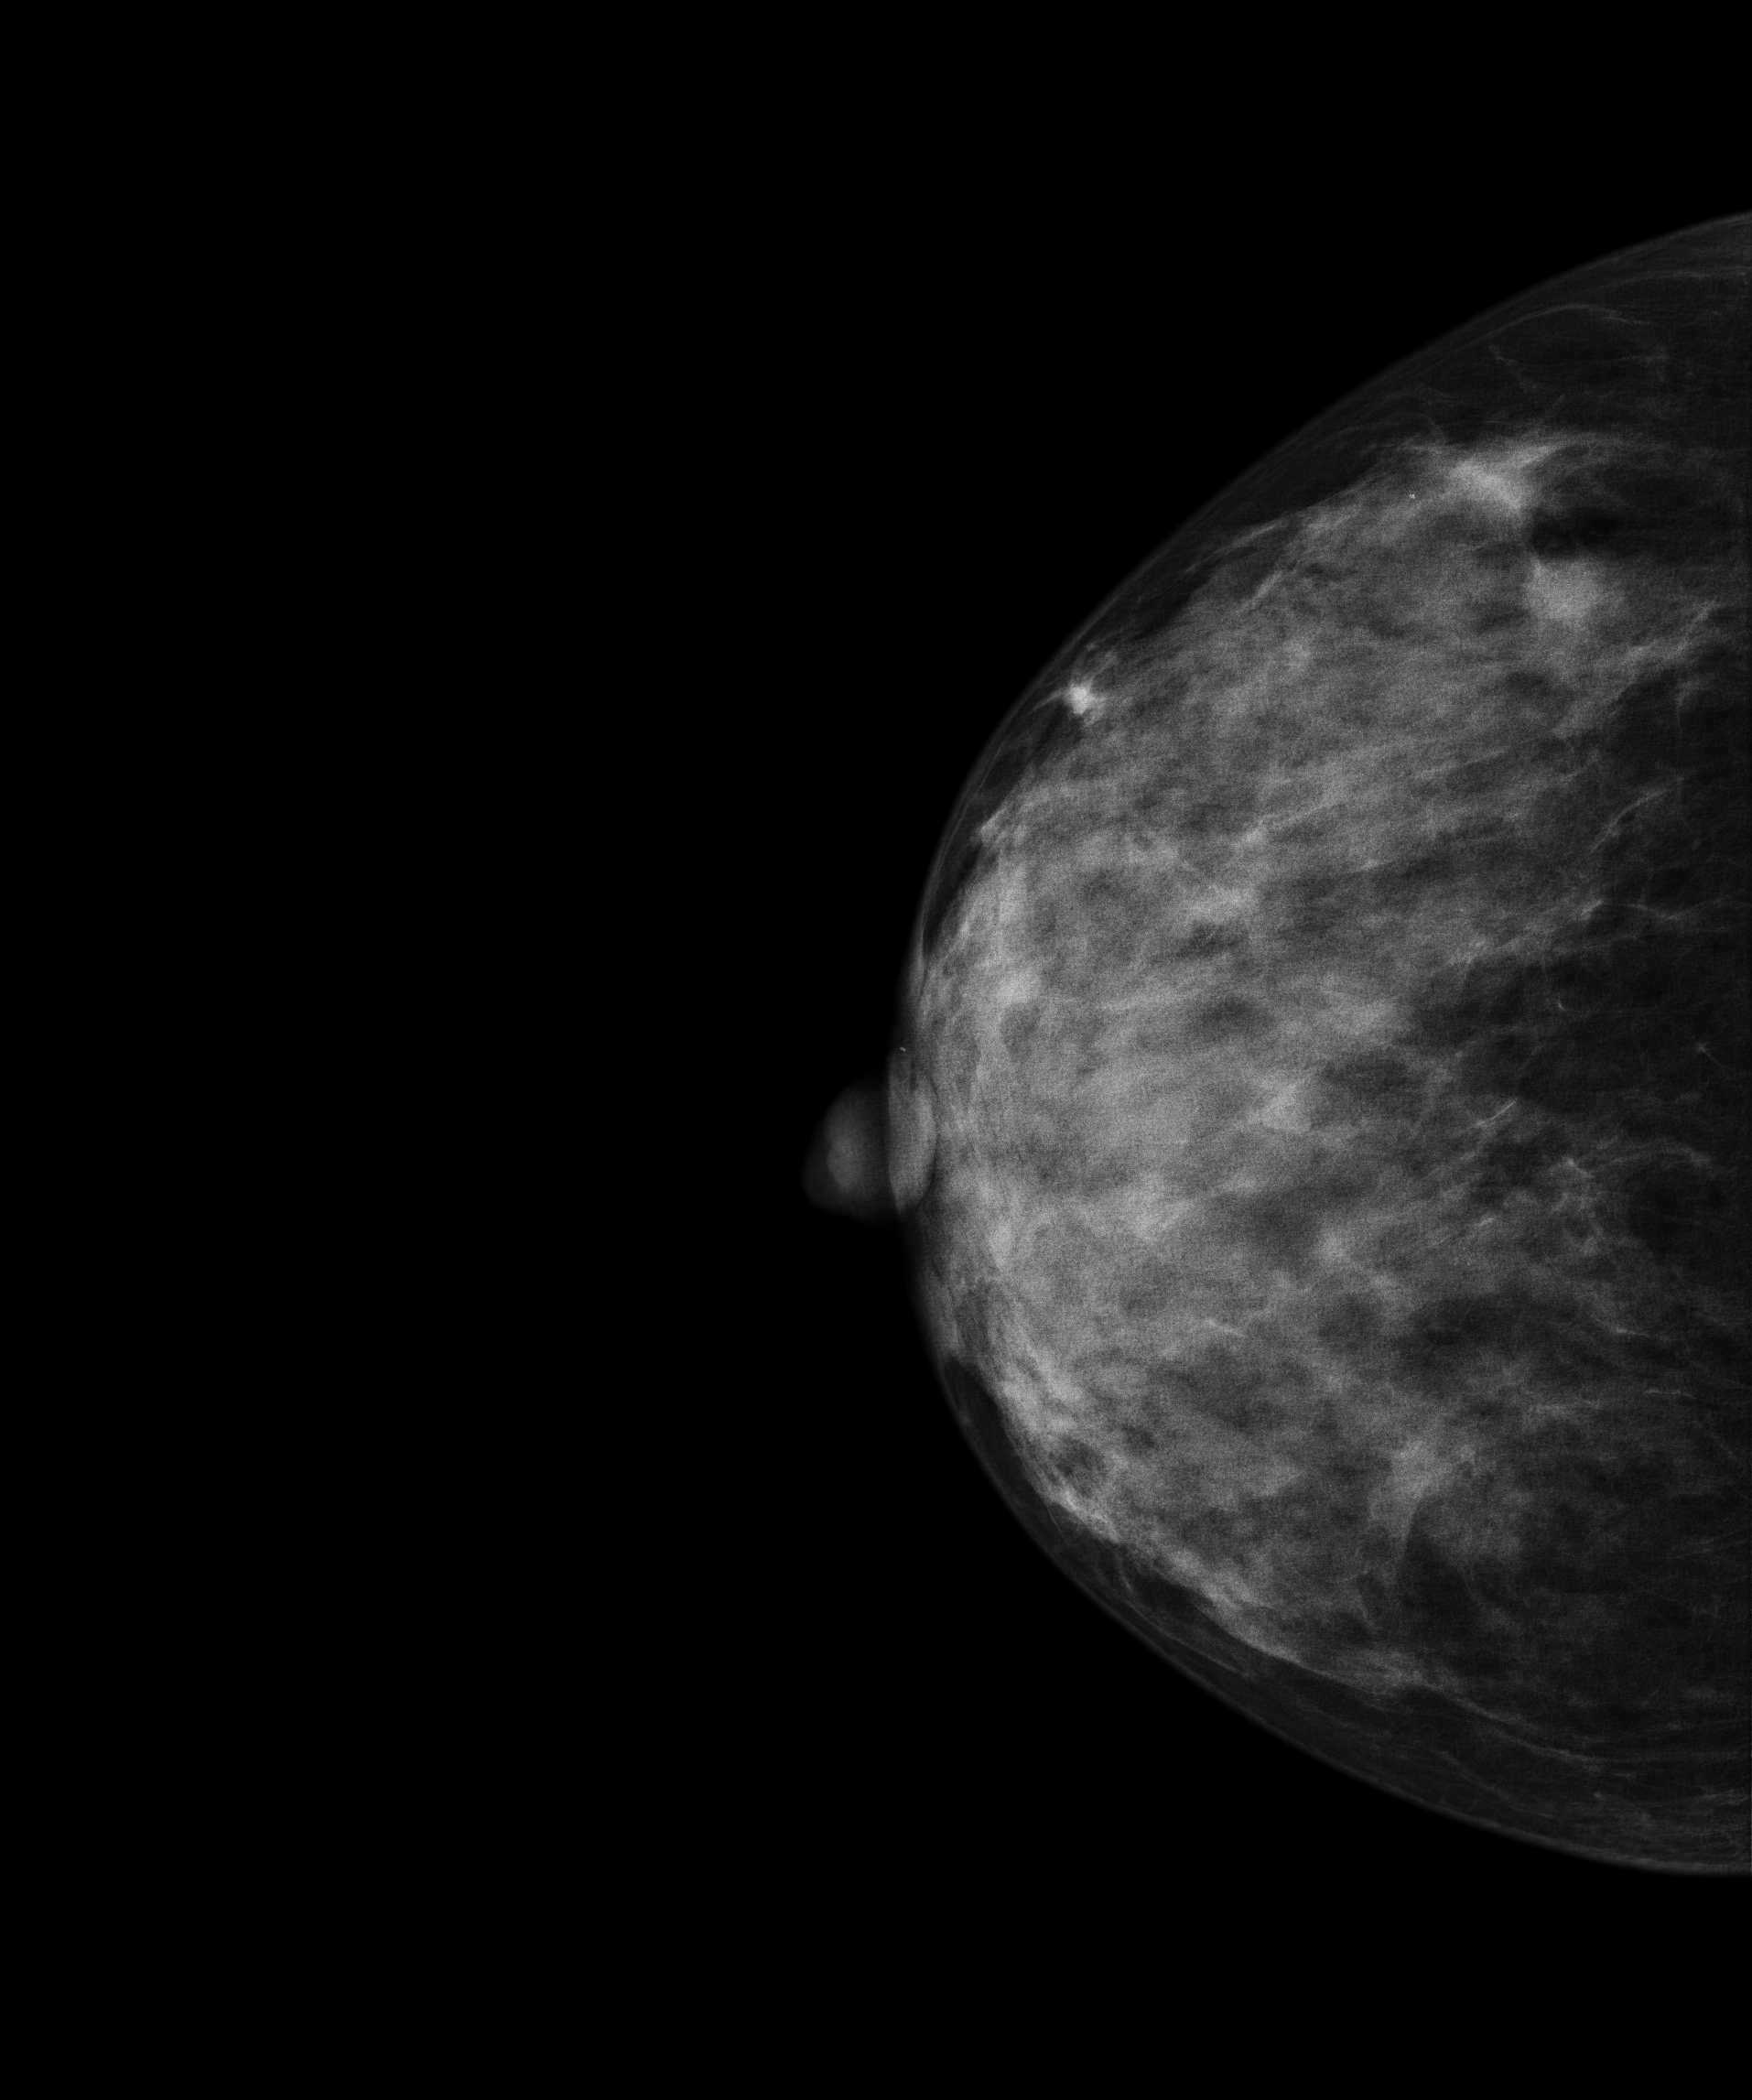
Mammogram, right breast, CC view. 44 y/o patient.
This breast has a mass and calcifications, histologically confirmed malignant. Molecular subtype: luminal A.